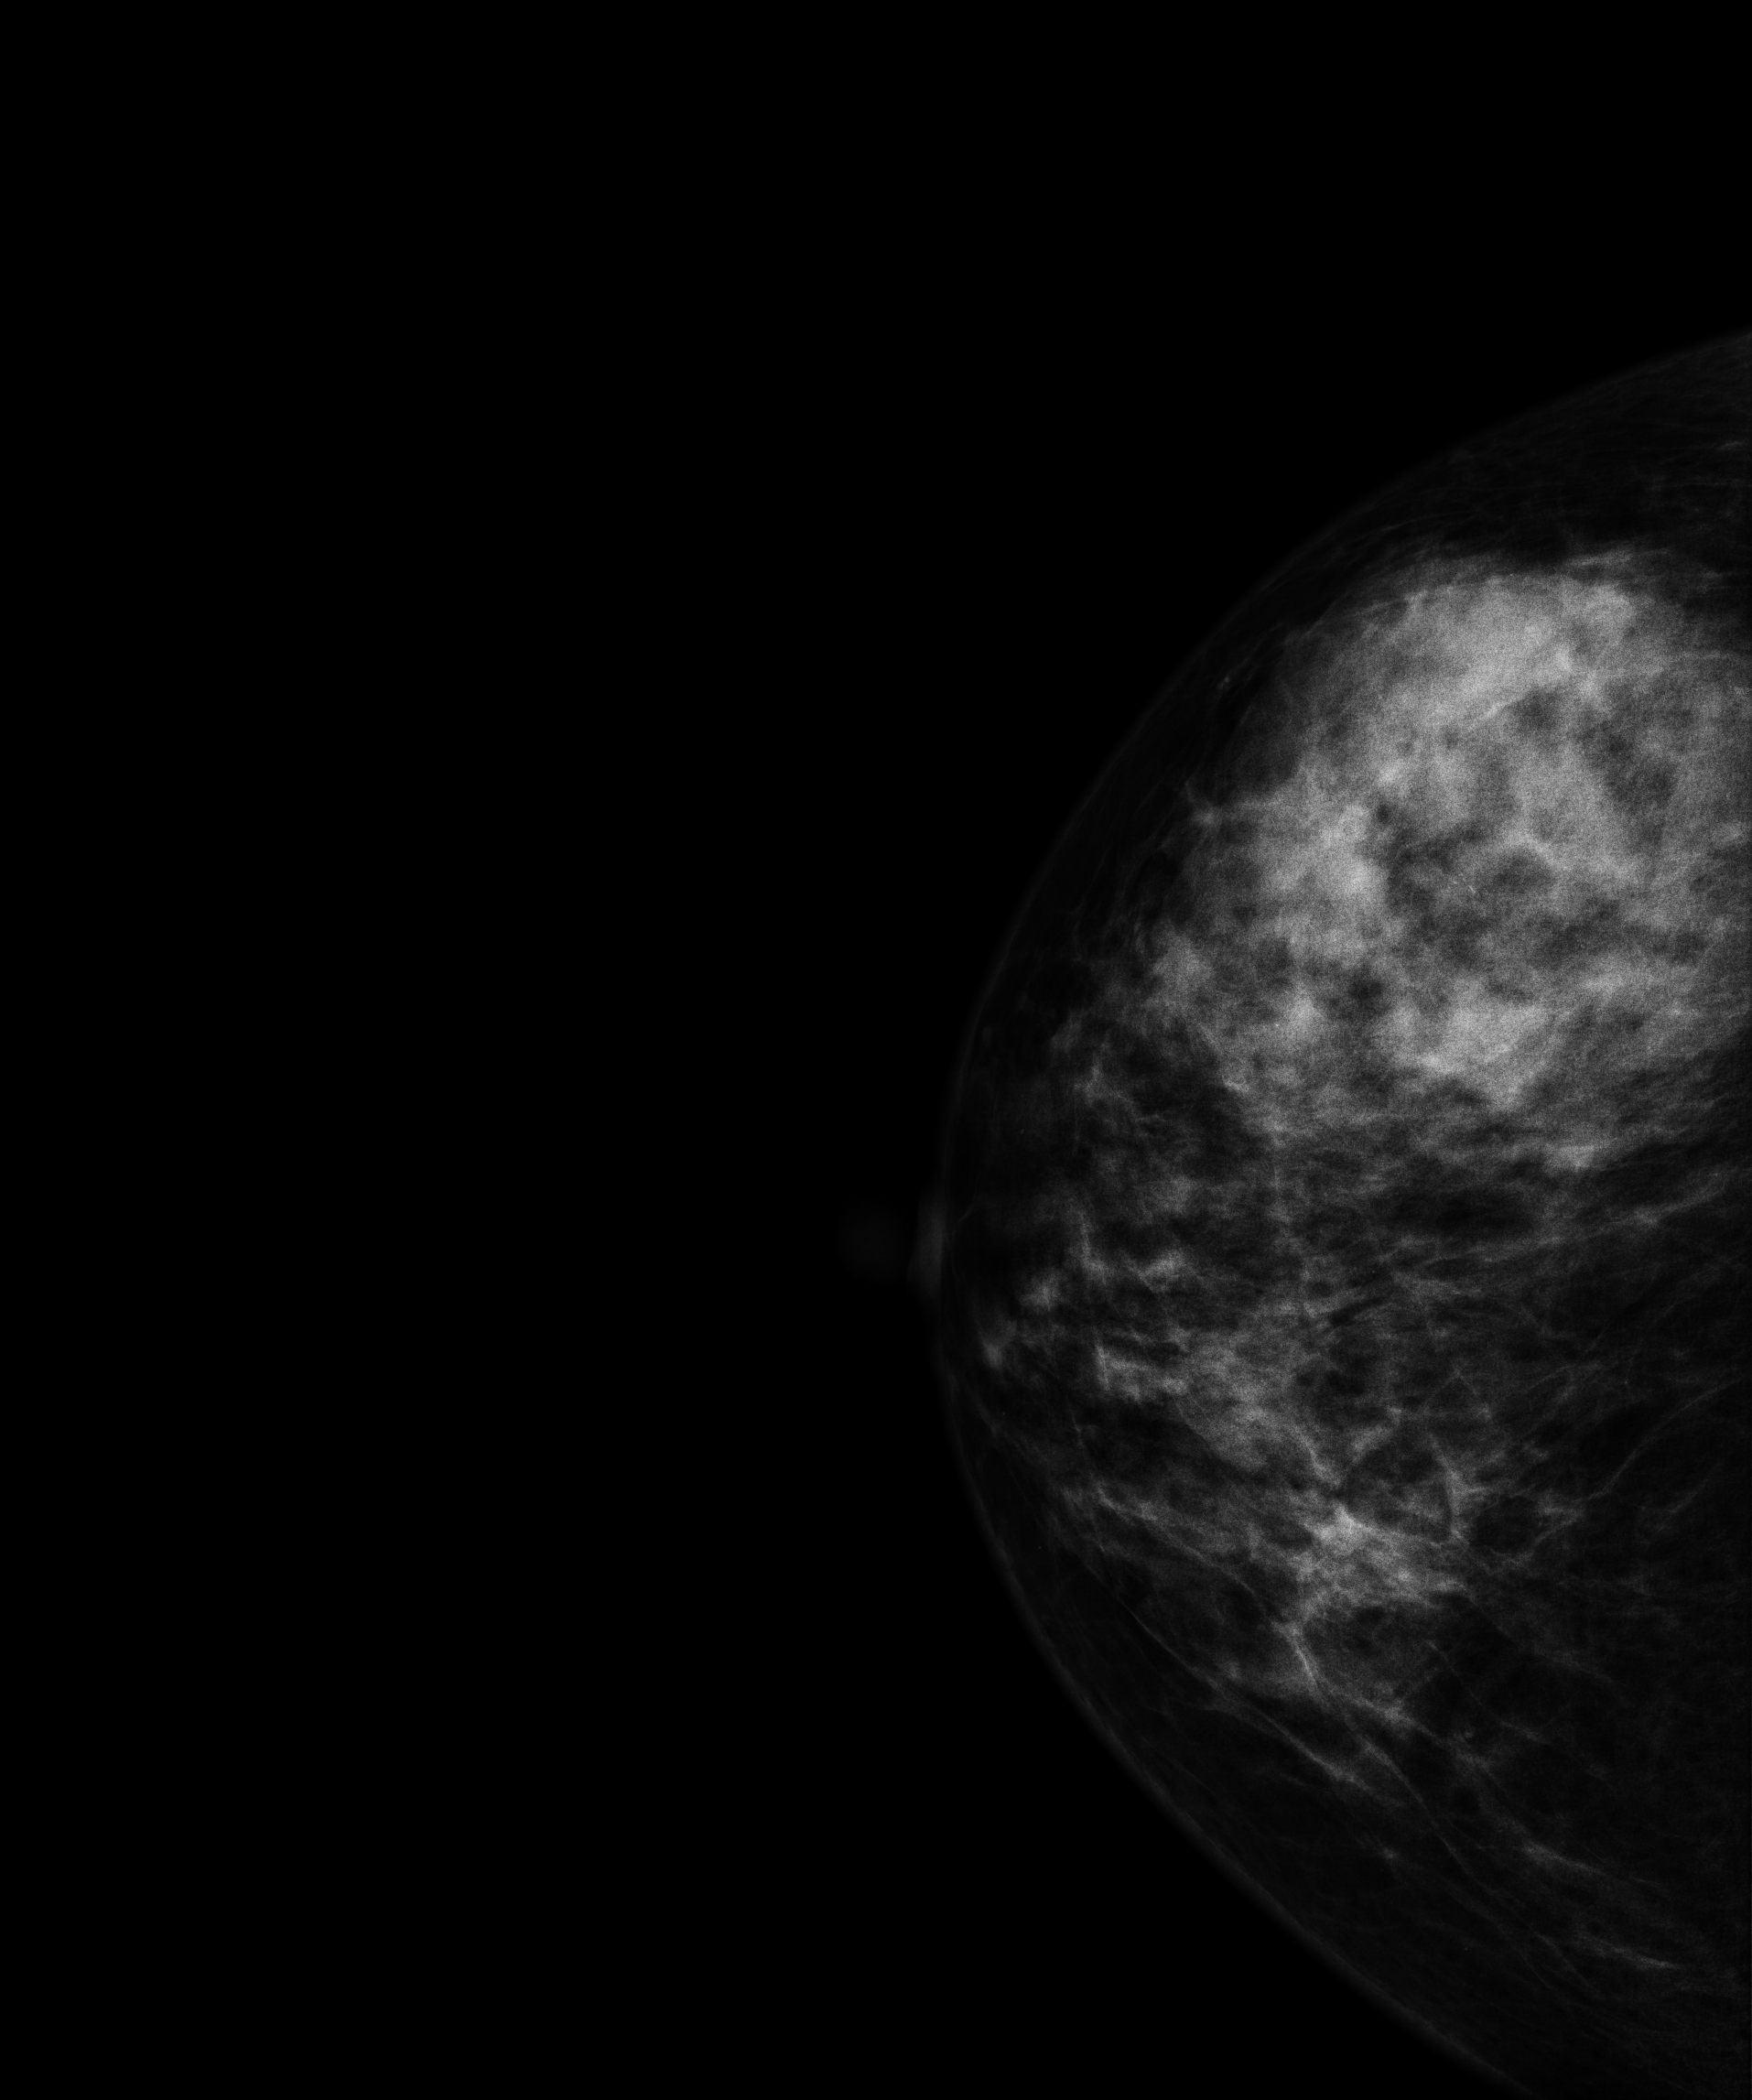
Right-breast mammogram, CC. Patient age 40.
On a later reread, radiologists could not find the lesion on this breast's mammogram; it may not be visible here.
This breast has a mass, pathology-confirmed malignant. Molecular subtype: luminal B.